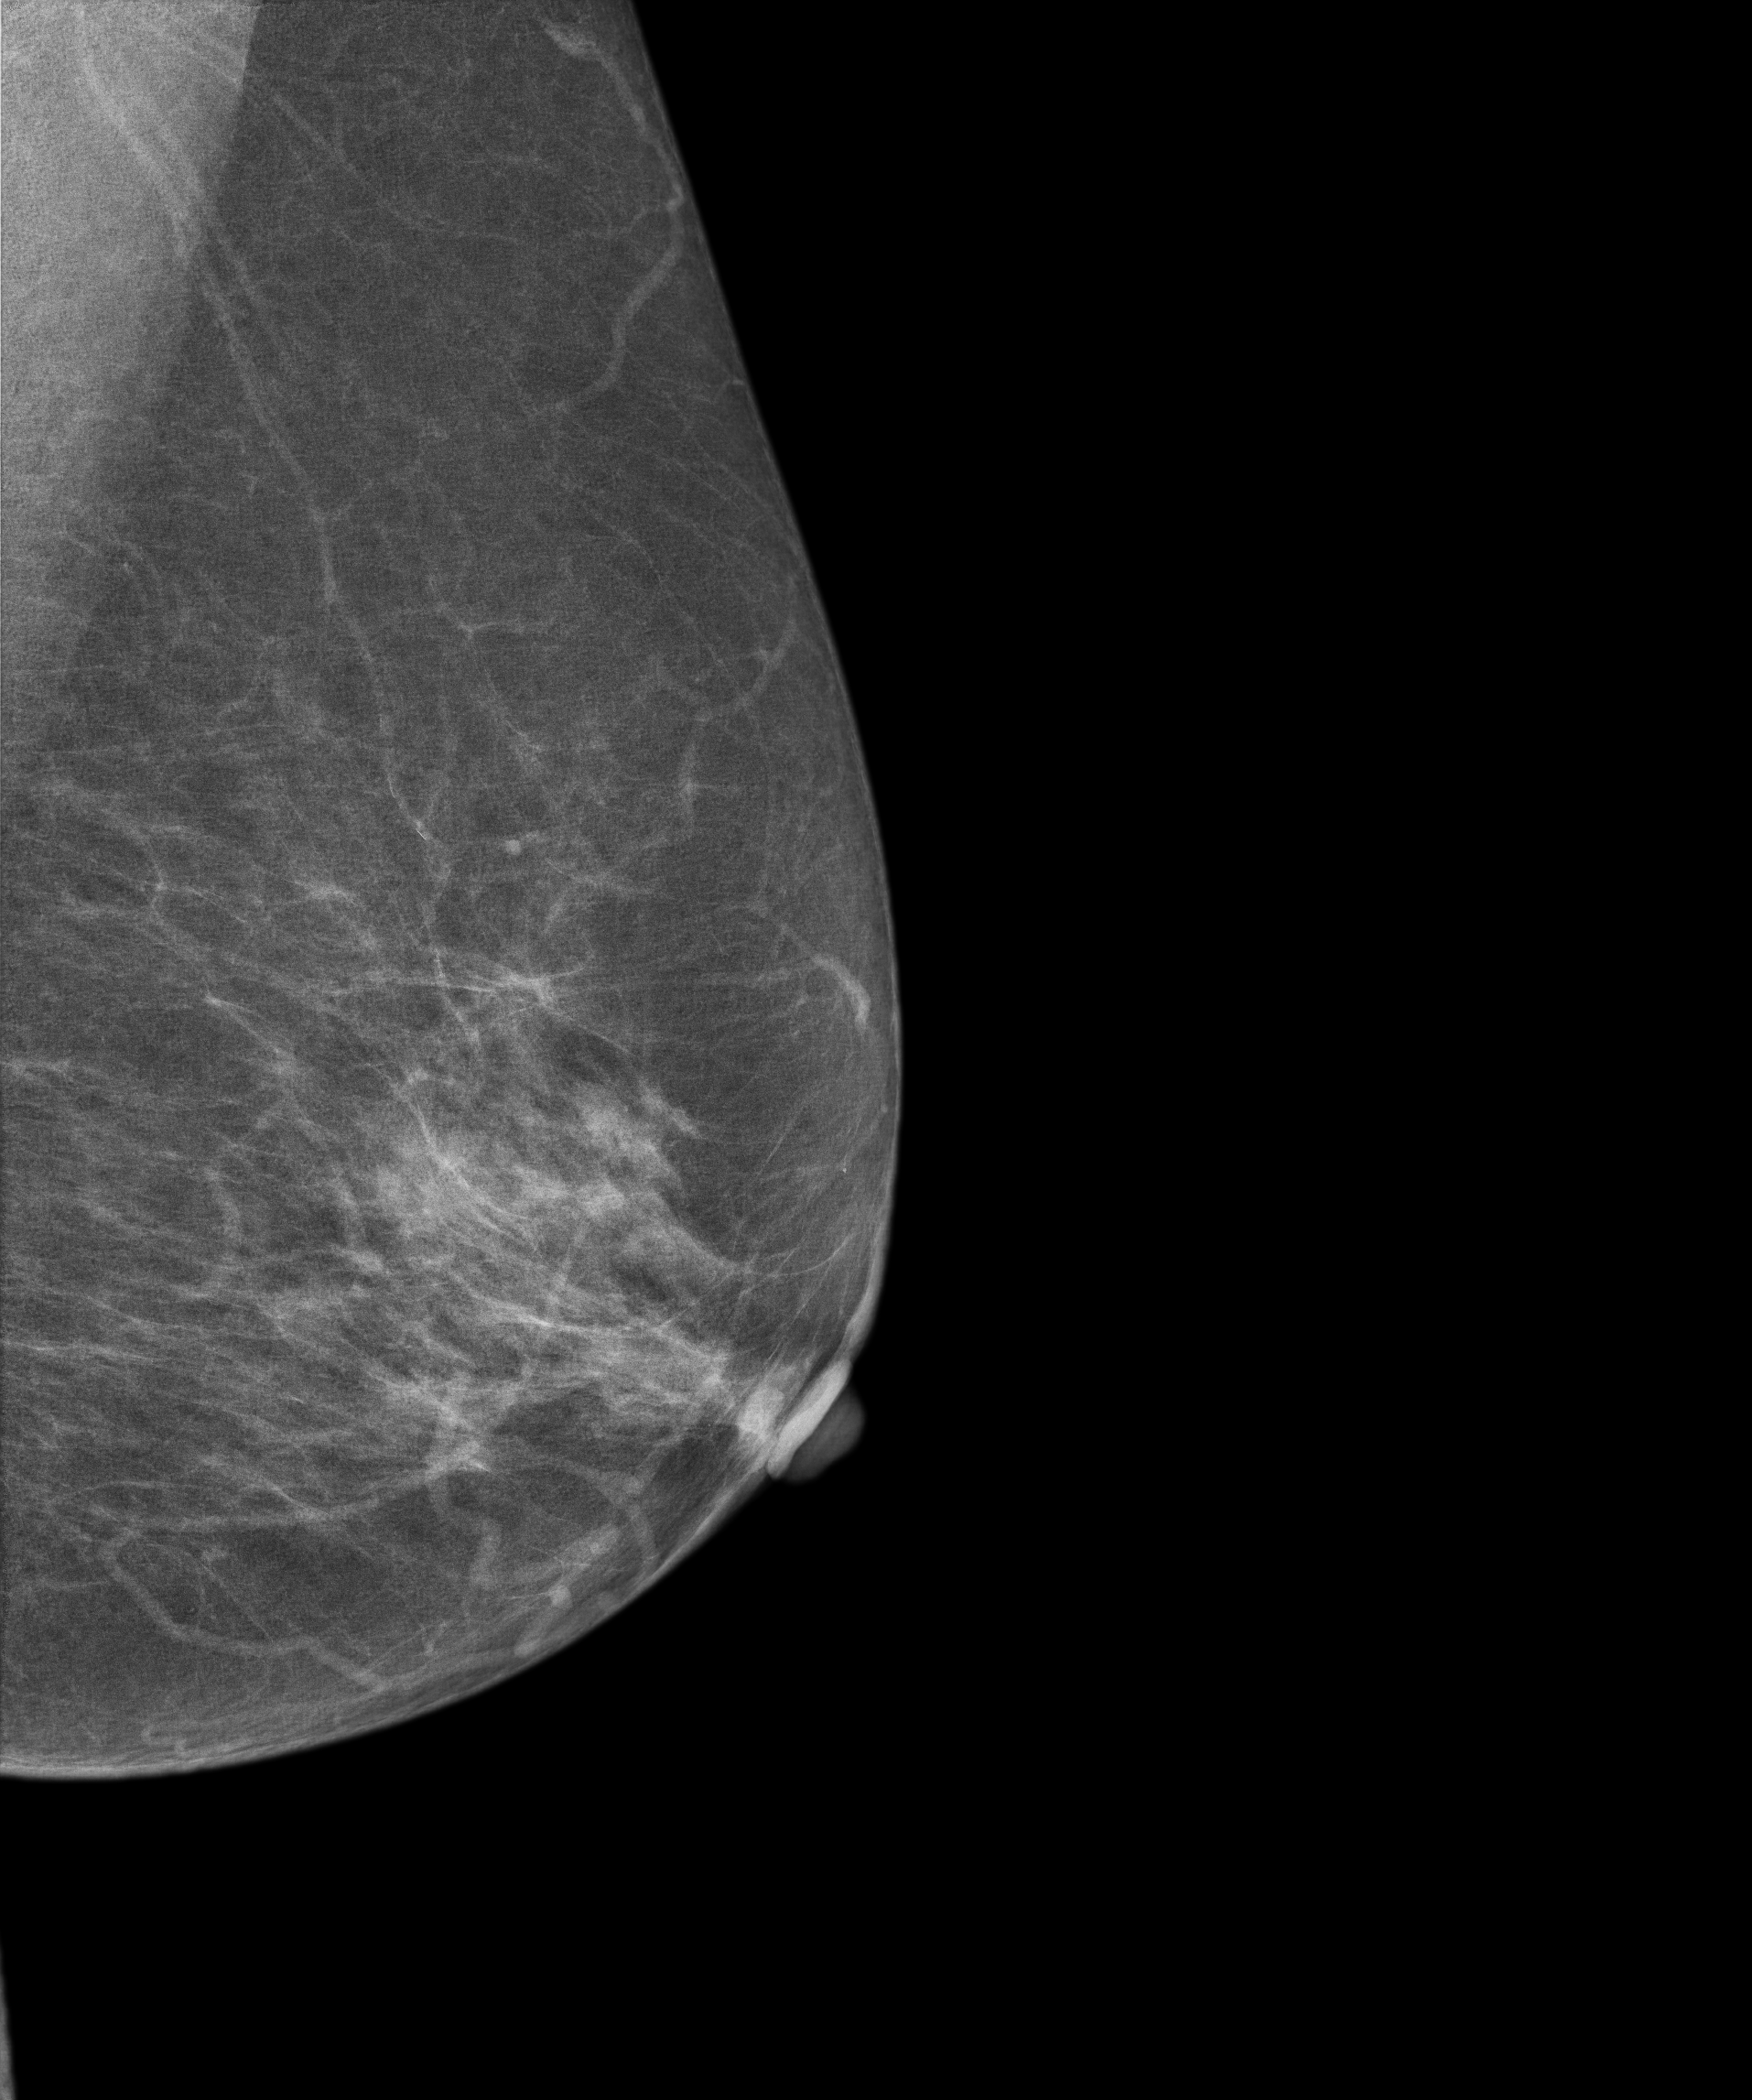
Mammogram, left breast, MLO view. Patient age 85.
Contralateral breast — no documented abnormality on this side.